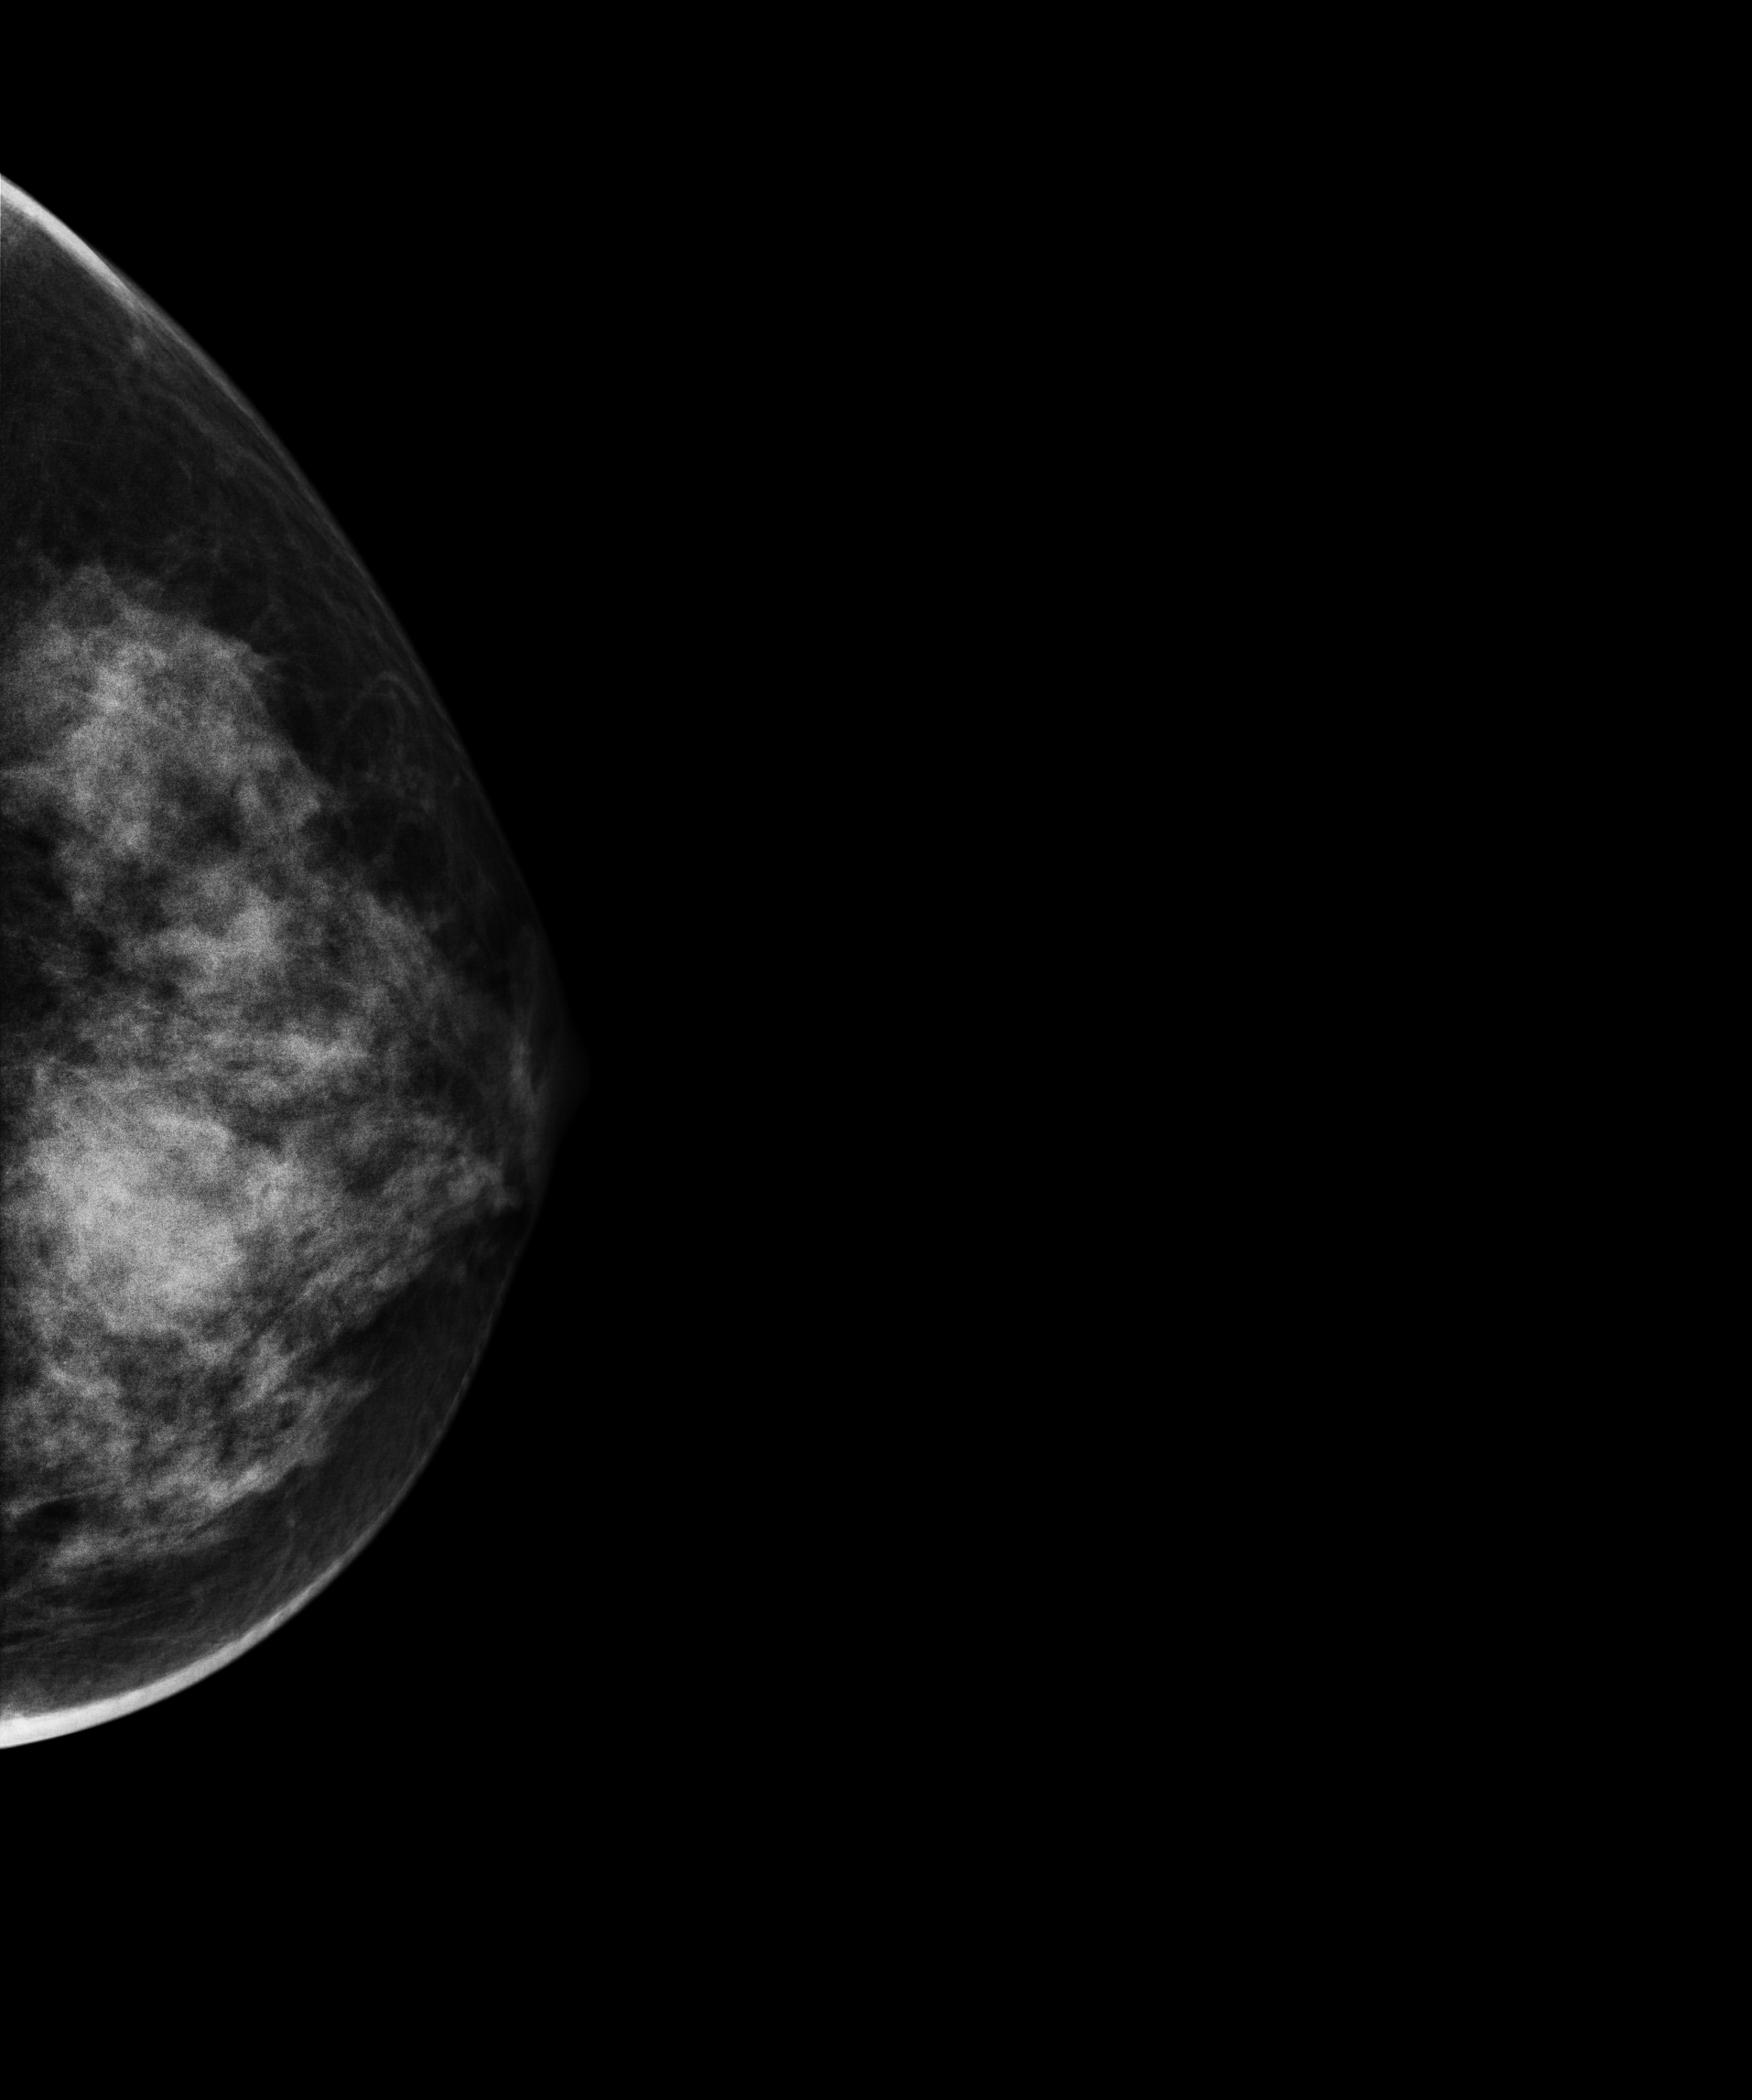
Mammogram, left breast, CC view. 42-year-old patient.
This breast has a mass, biopsy-confirmed malignant. Molecular subtype: triple-negative.